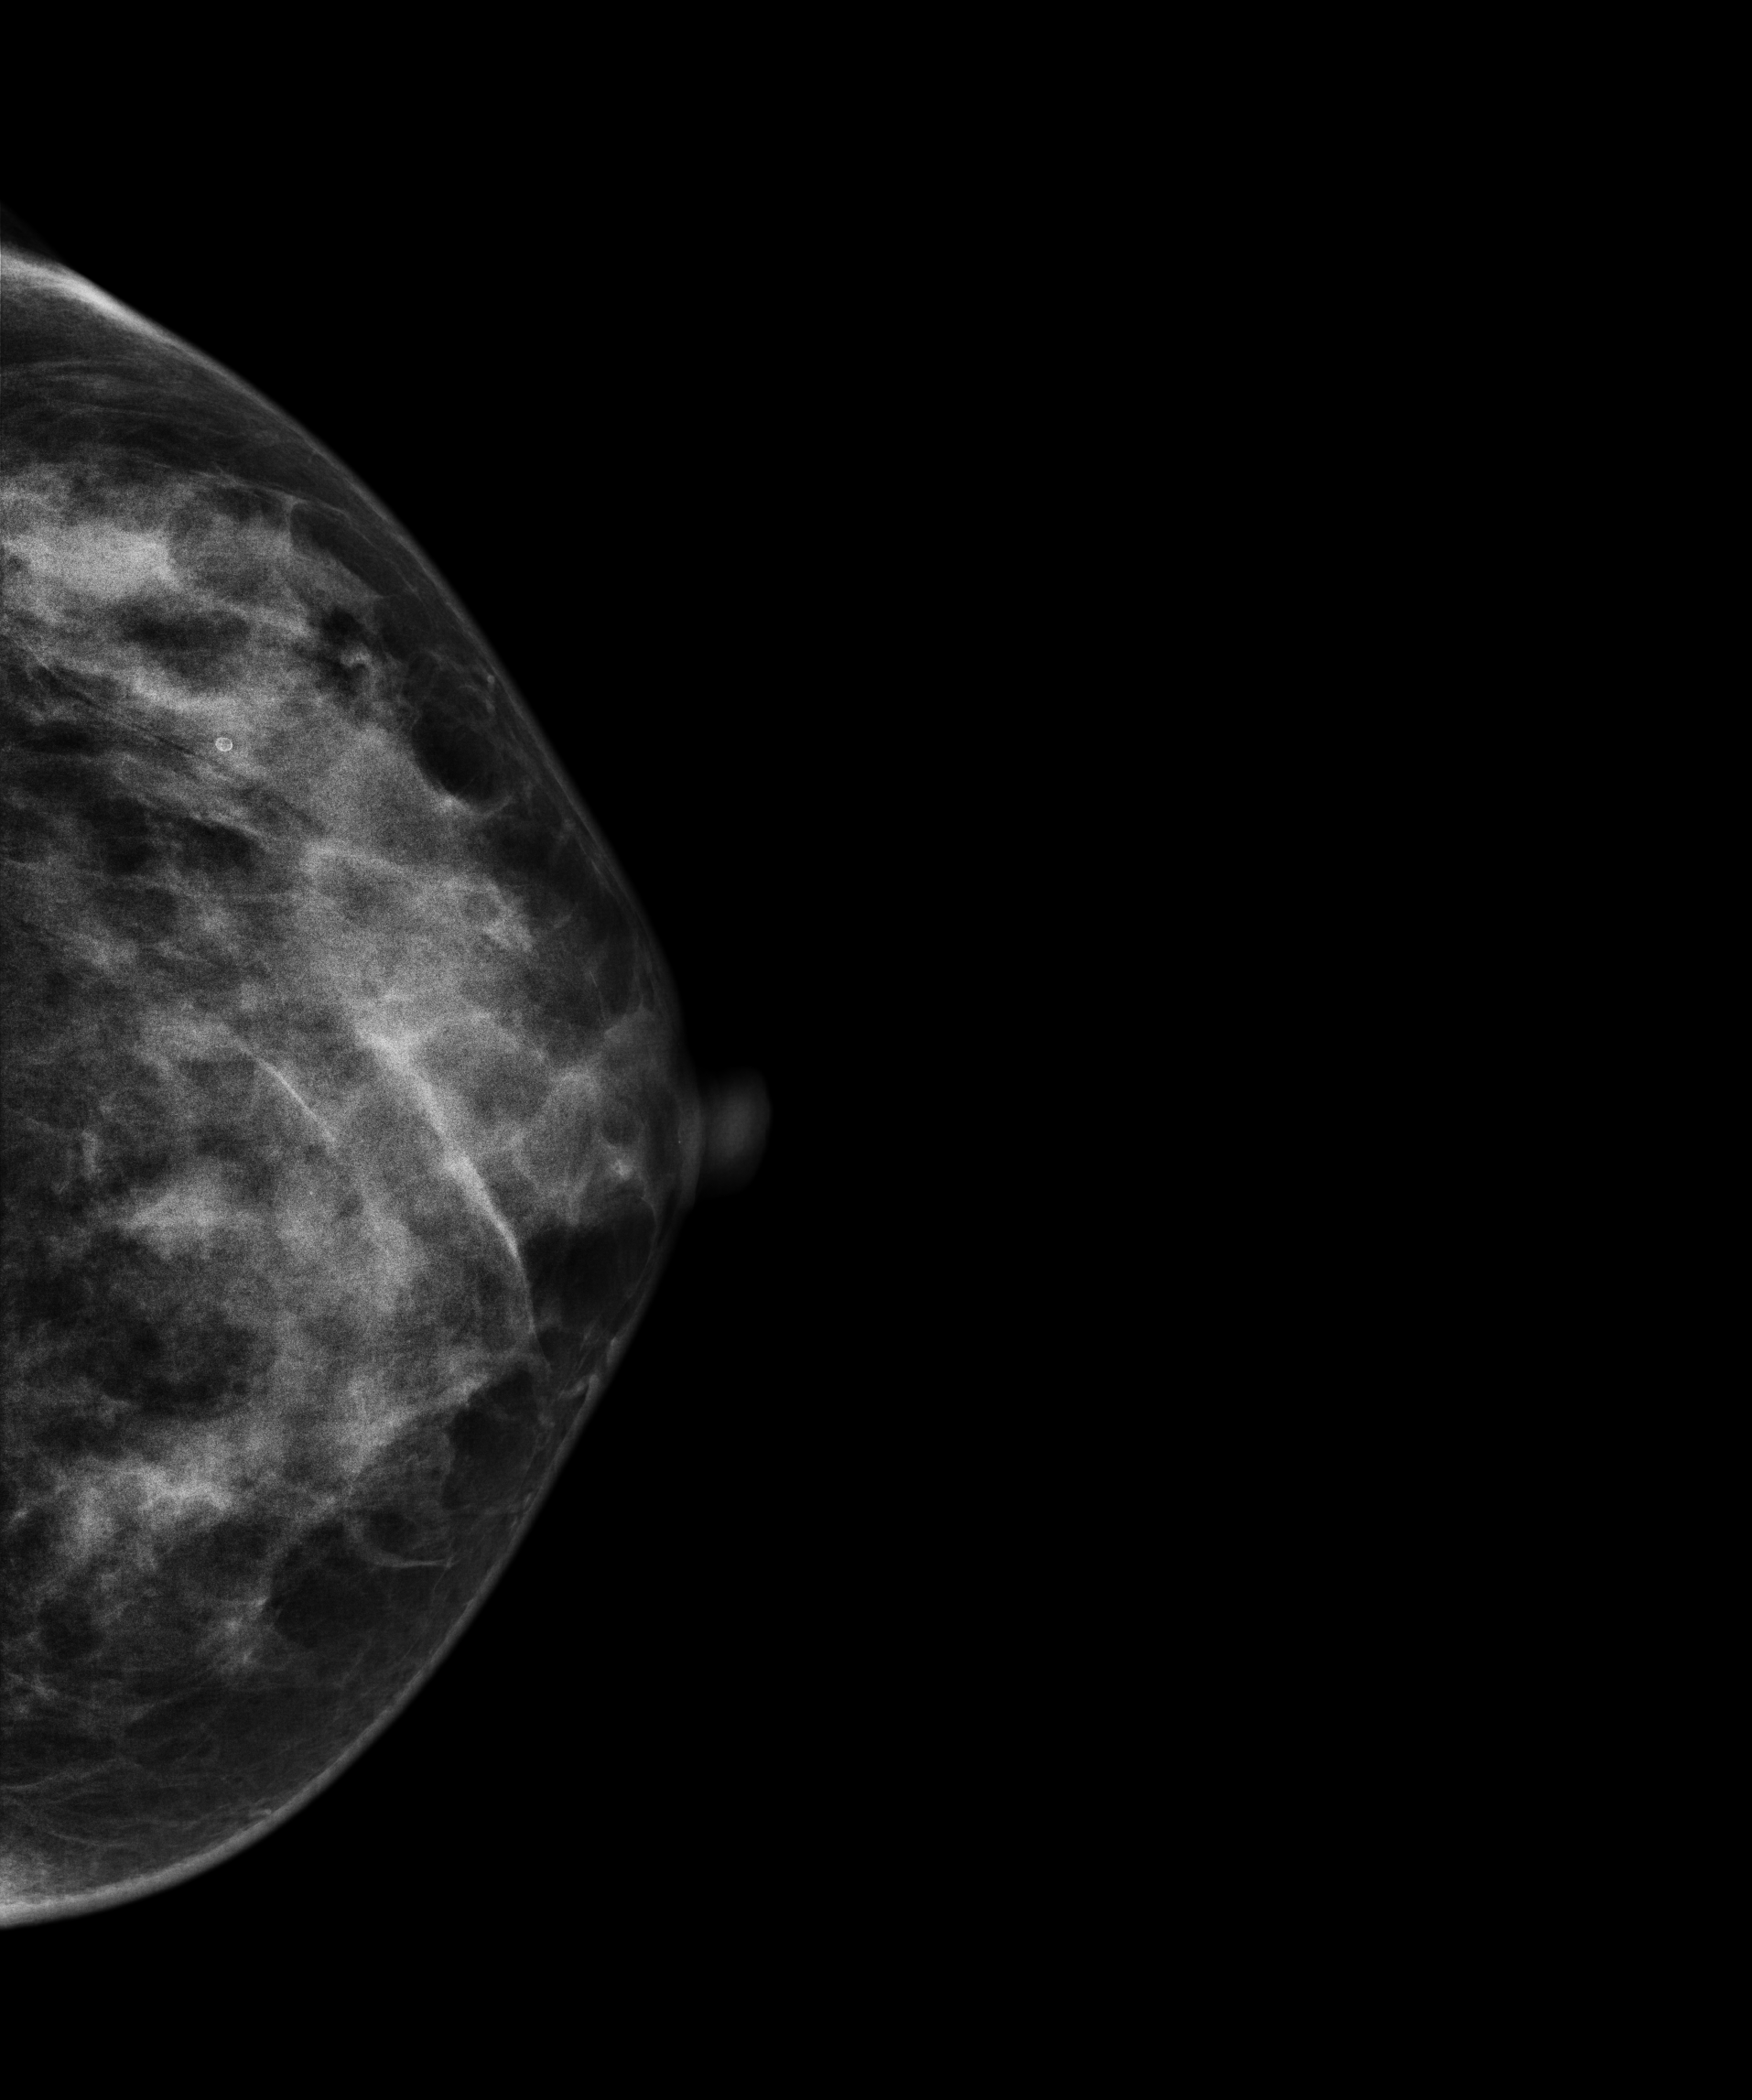
Mammogram, left breast, cranio-caudal view. Patient age 50.
Contralateral breast — no documented abnormality on this side.